Mammogram, left breast, MLO view. Patient age 41.
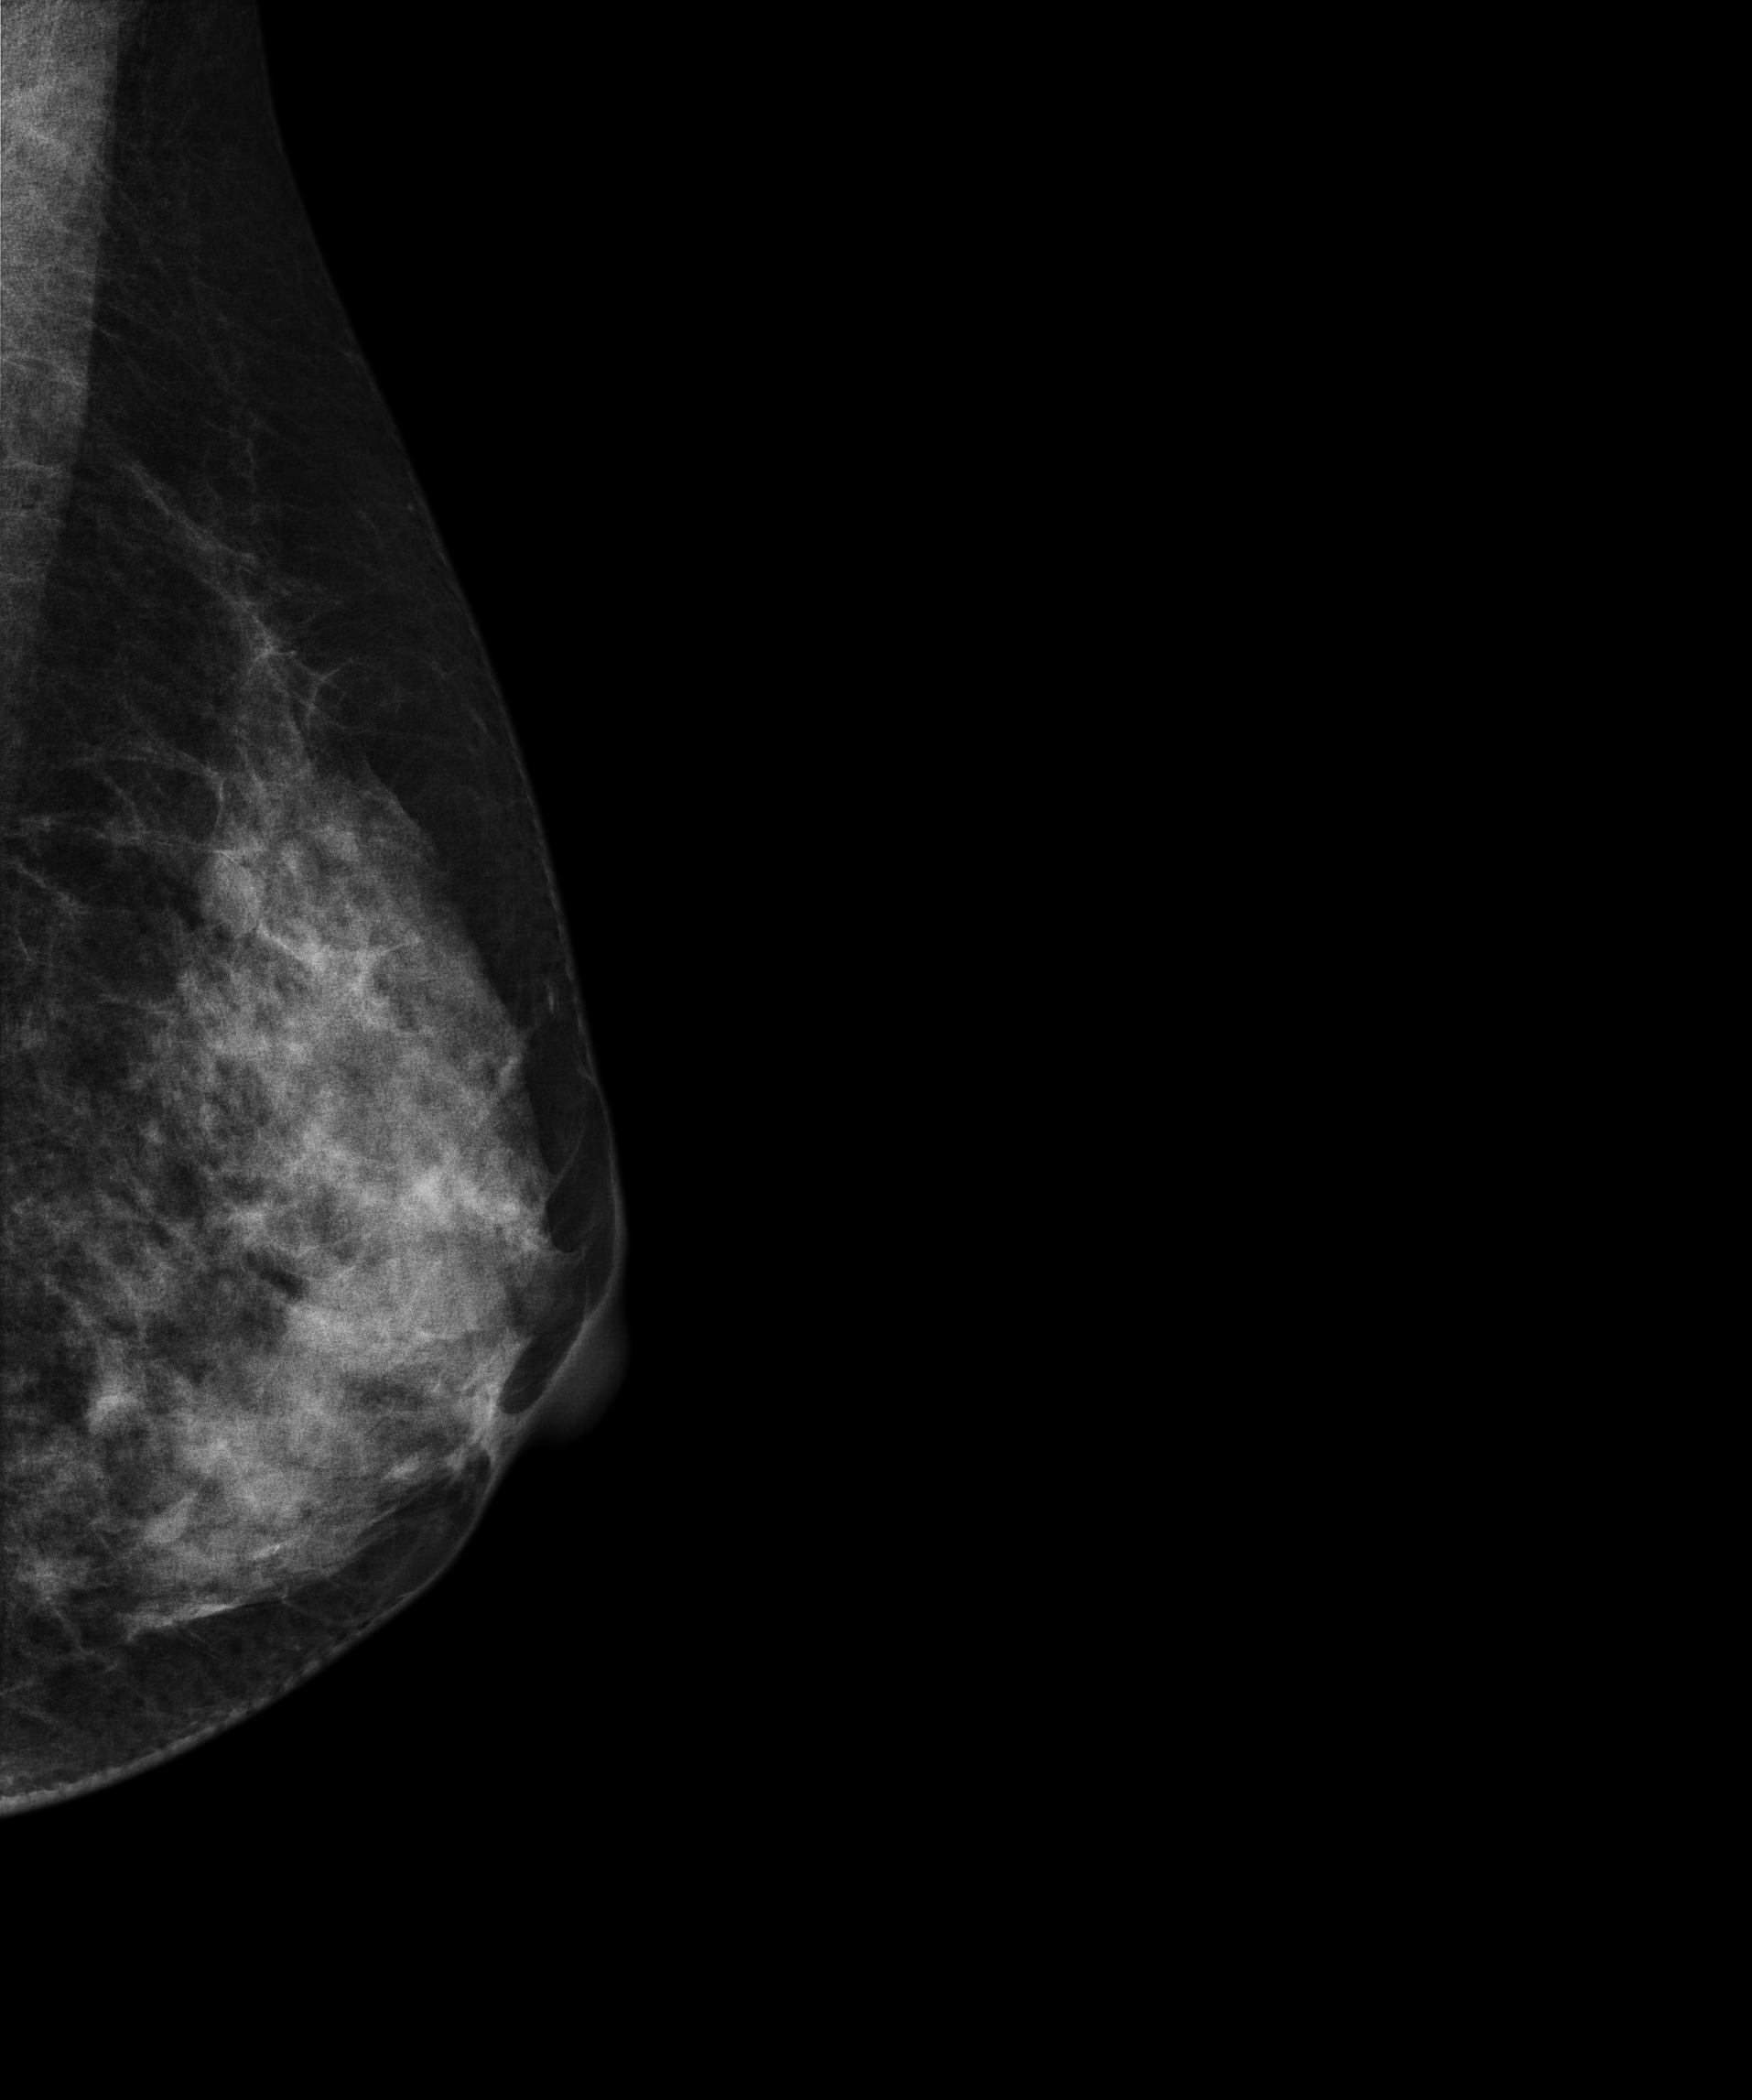
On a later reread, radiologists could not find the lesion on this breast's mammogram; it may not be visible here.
This breast has a mass, biopsy-proven malignant. Molecular subtype: triple-negative.